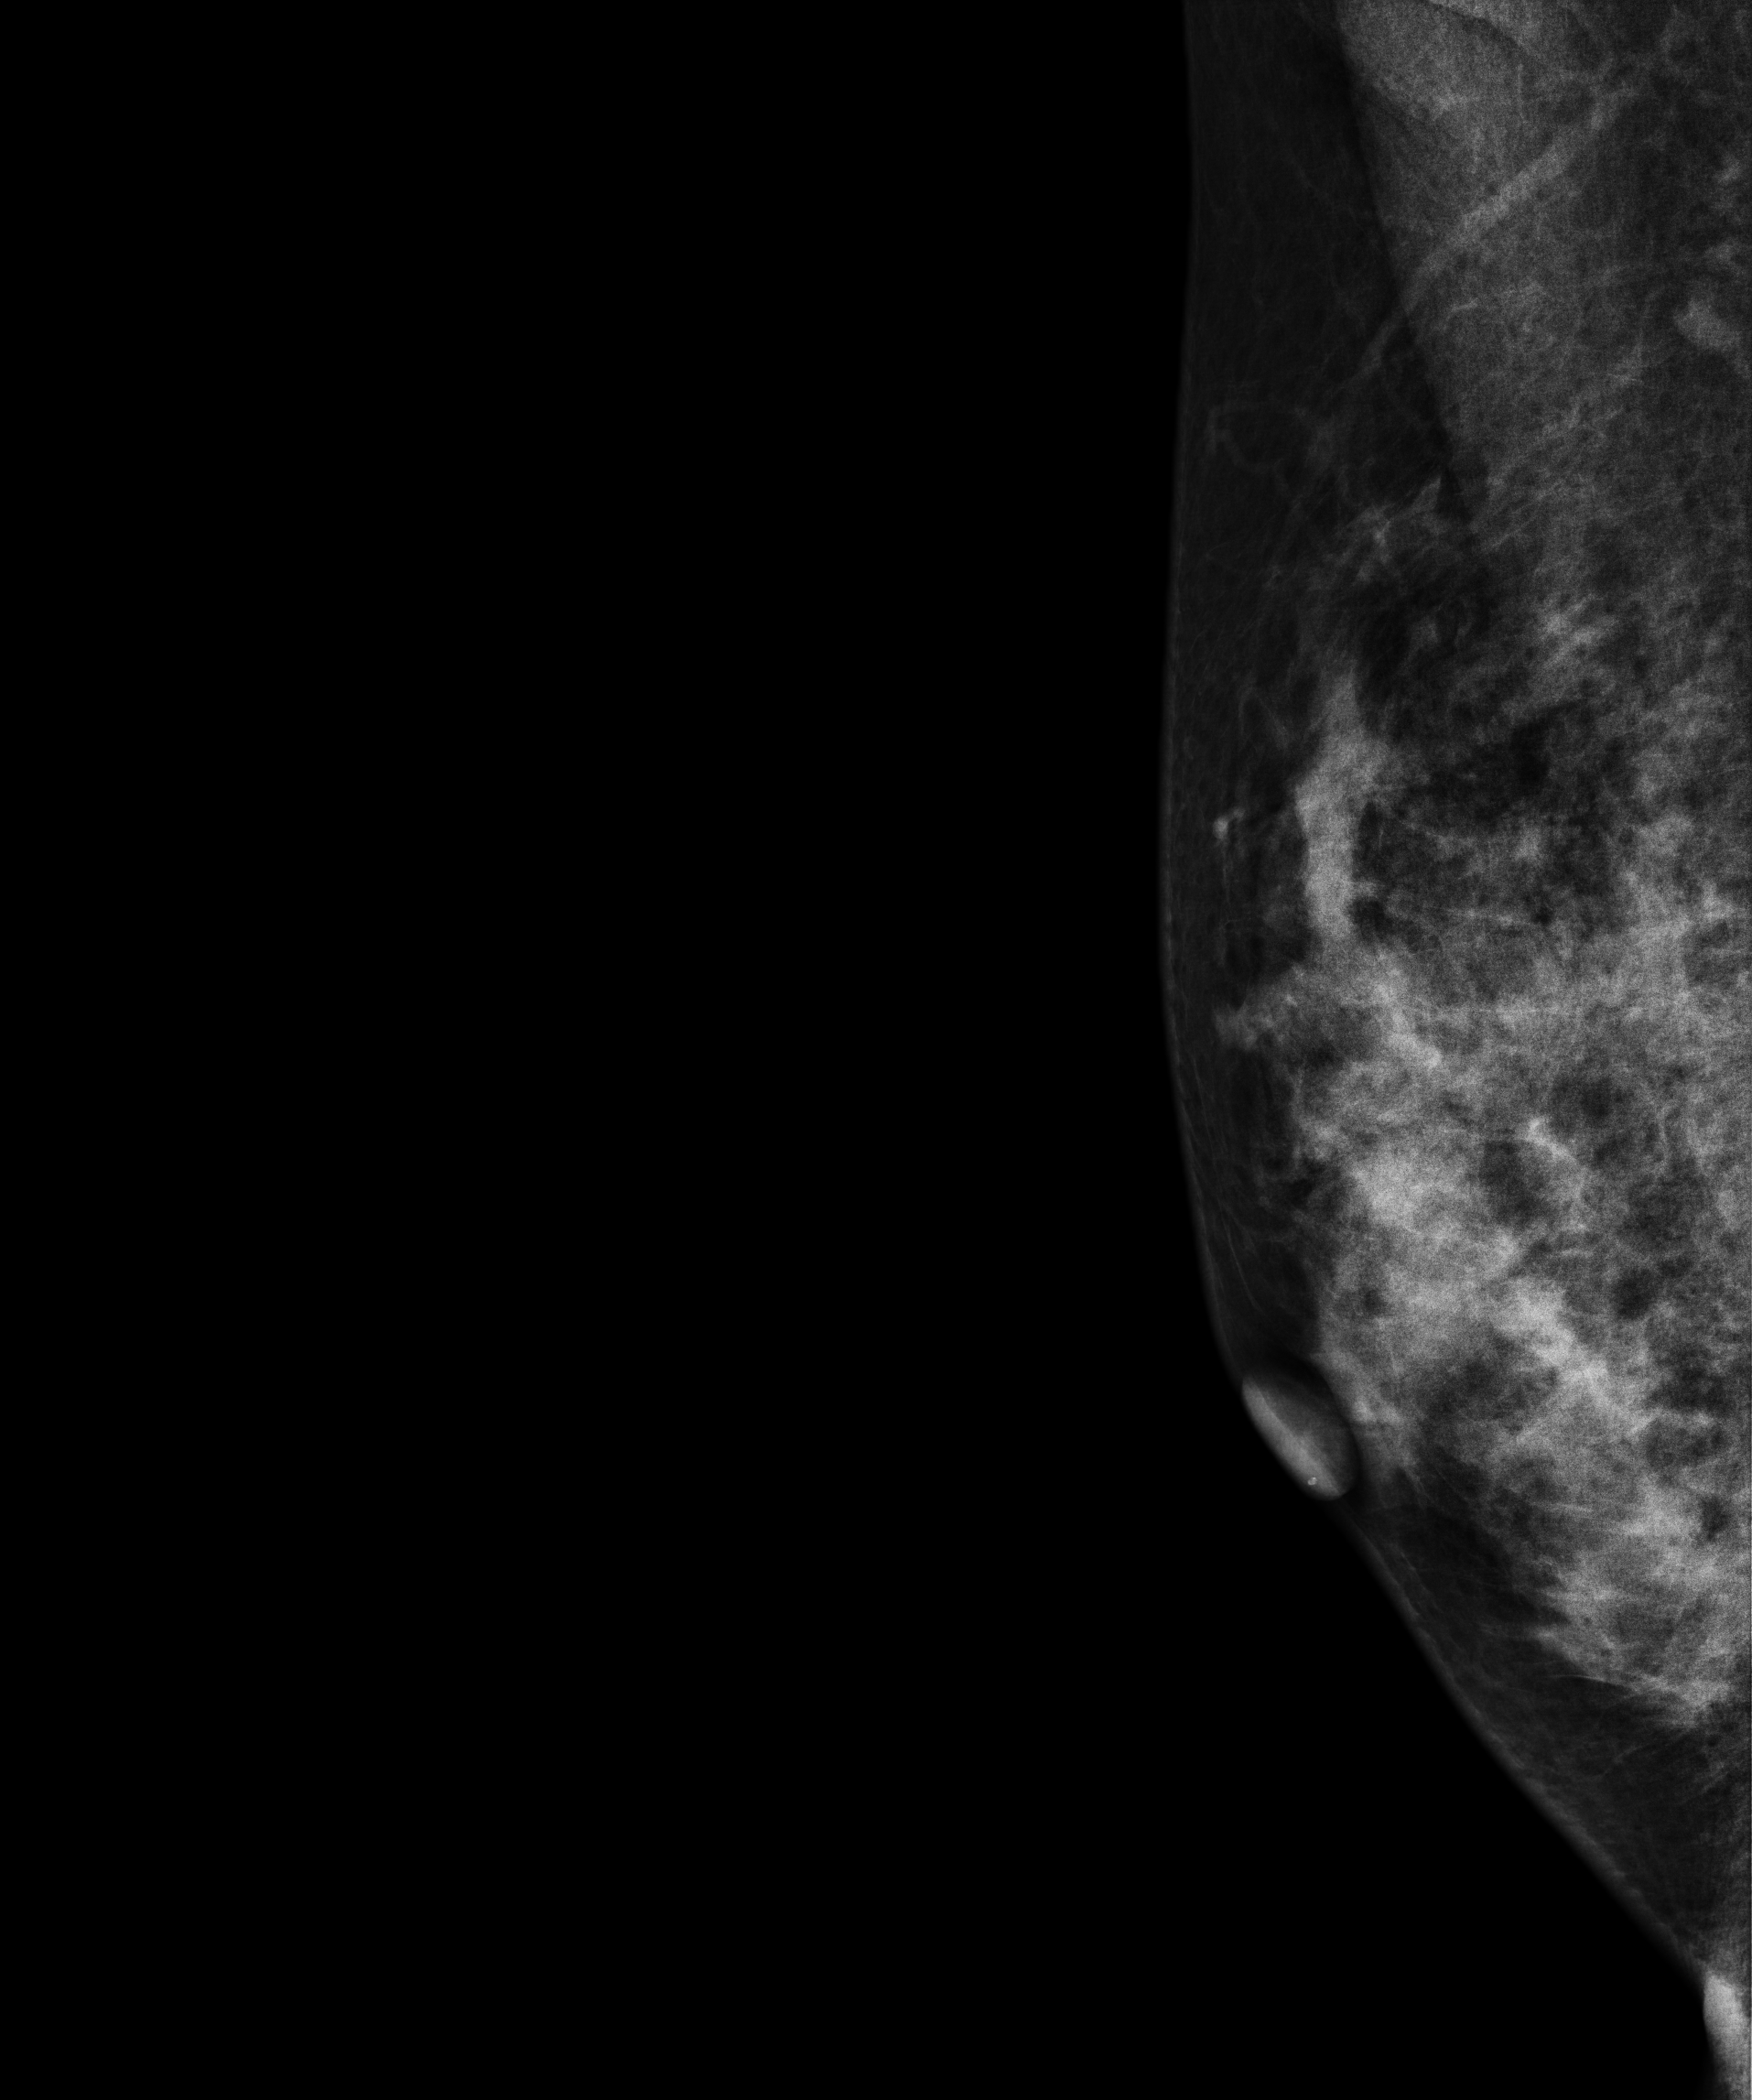
Mammogram, right breast, MLO view. 43 y/o patient.
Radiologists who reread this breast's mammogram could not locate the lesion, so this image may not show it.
This breast has a mass, histologically confirmed benign.